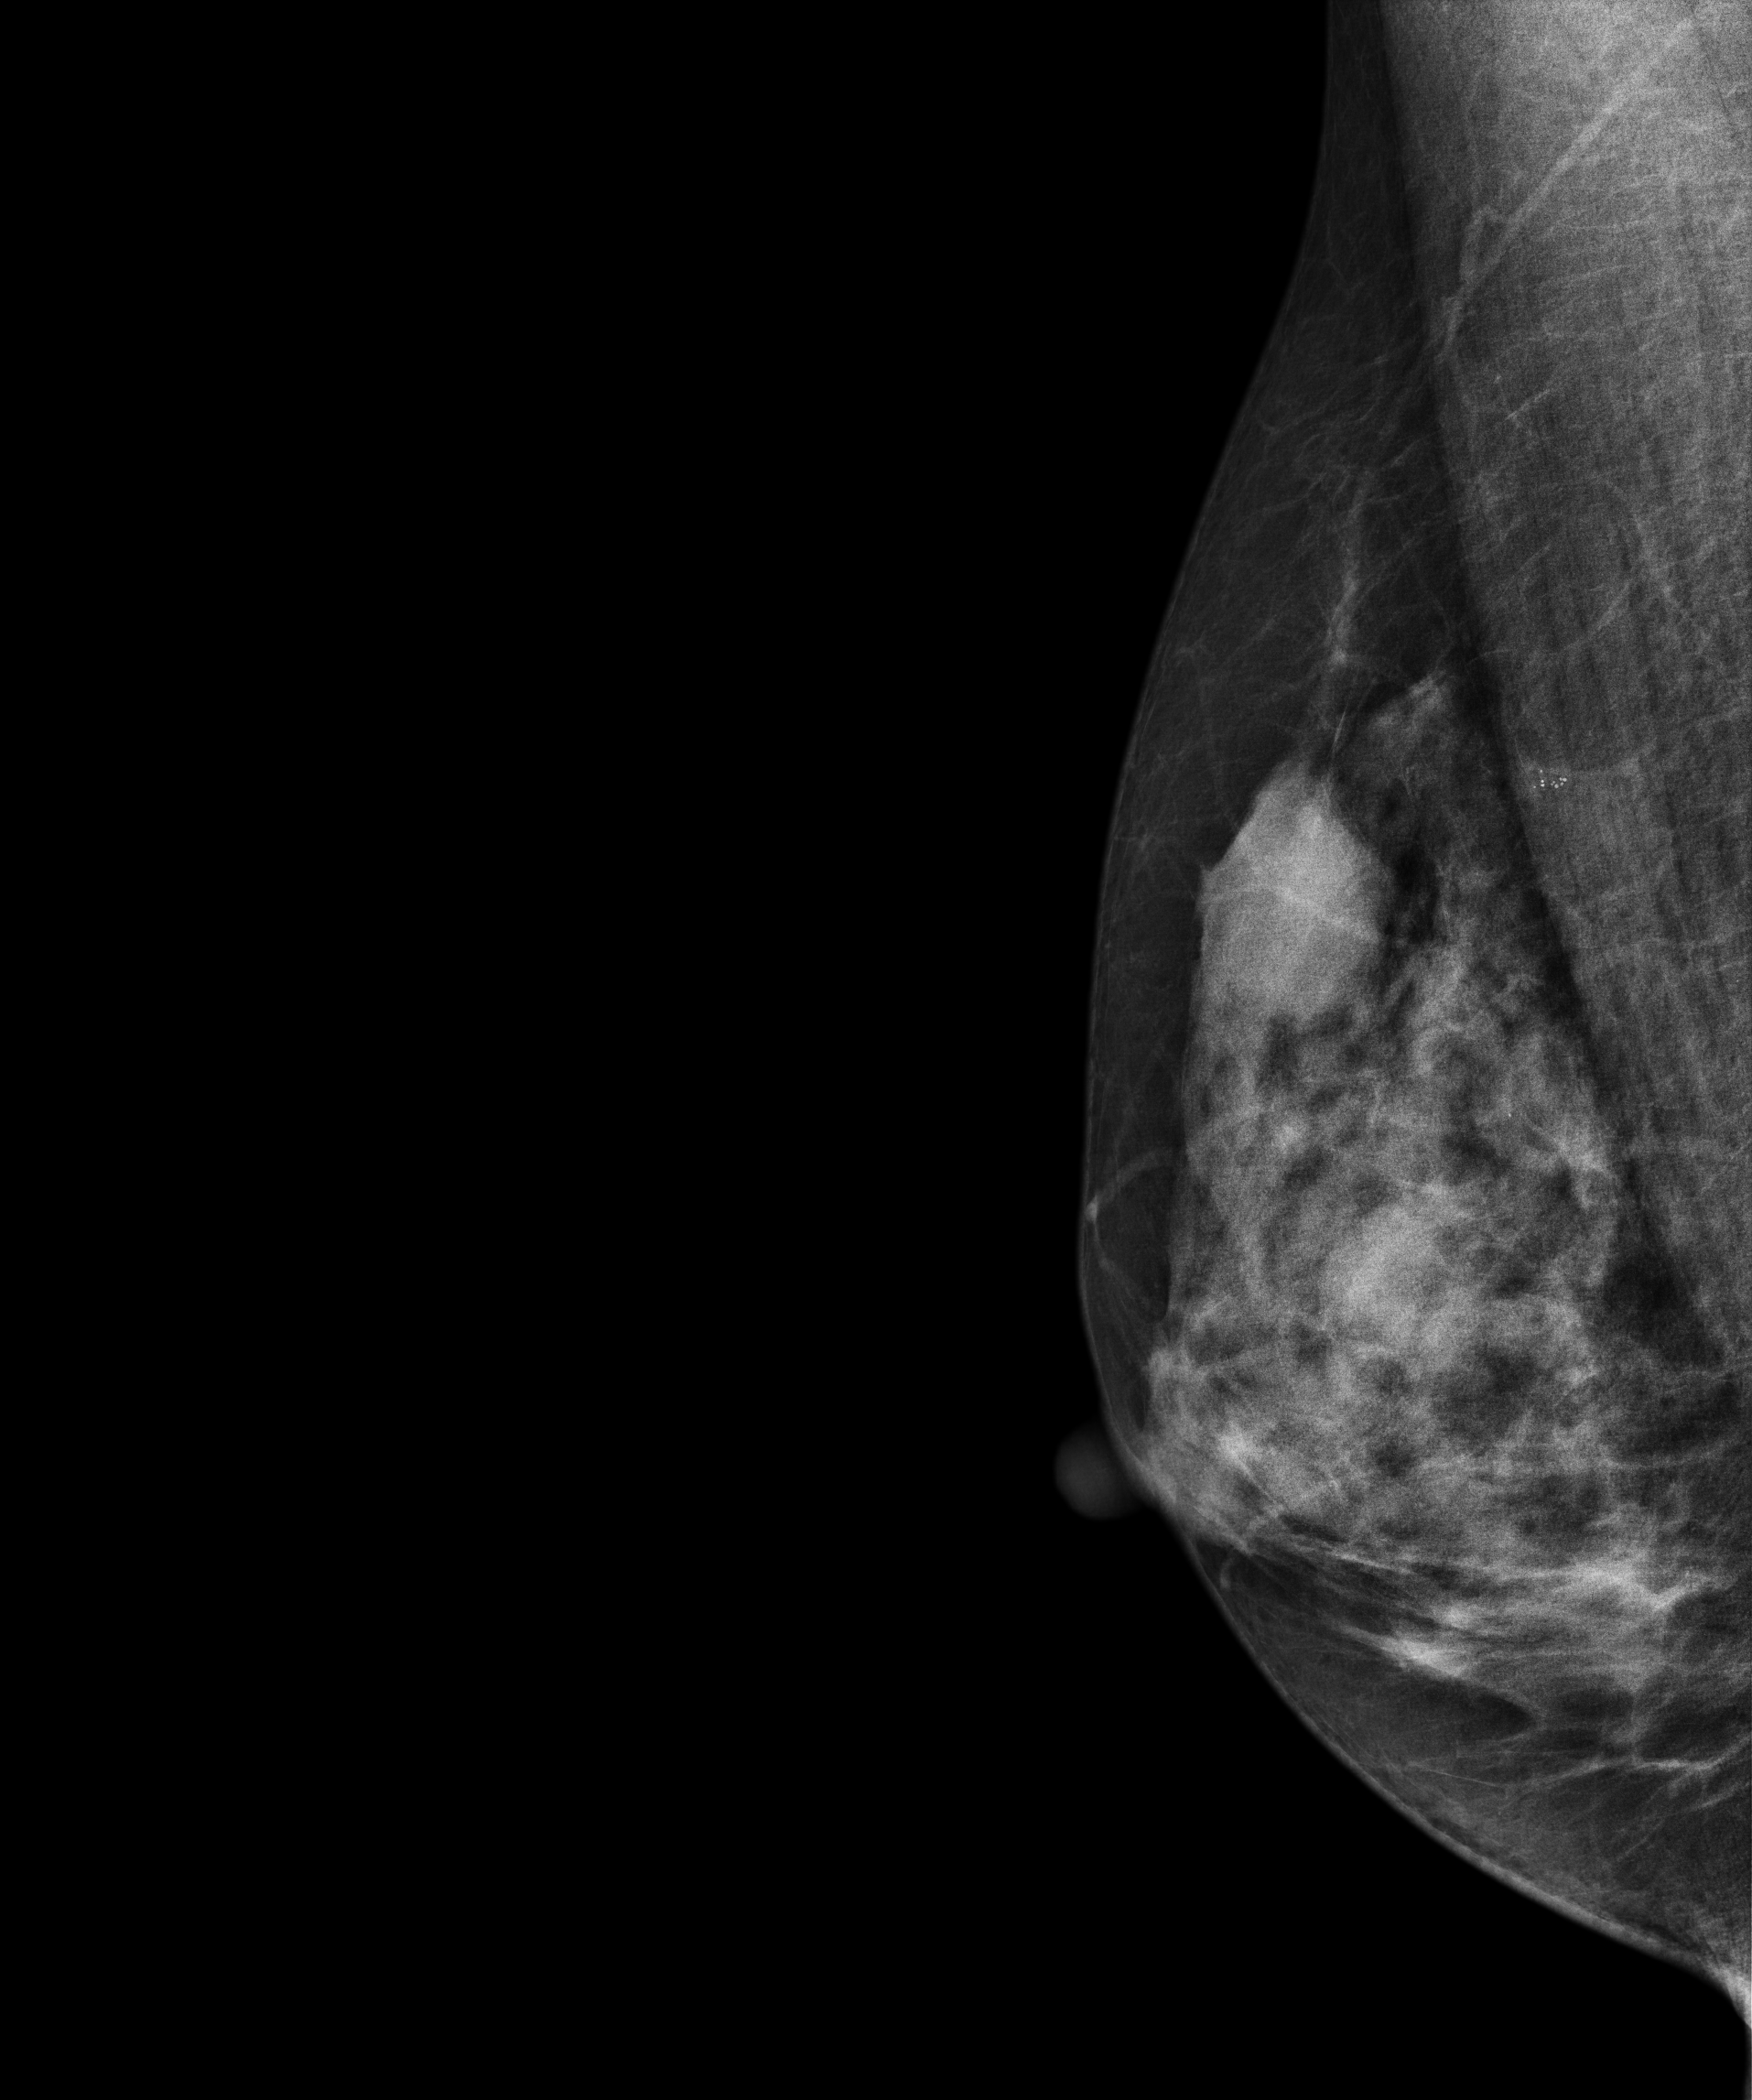
MLO mammogram of the right breast. Patient age 36.
This breast has a mass, histologically confirmed malignant. Molecular subtype: luminal A.